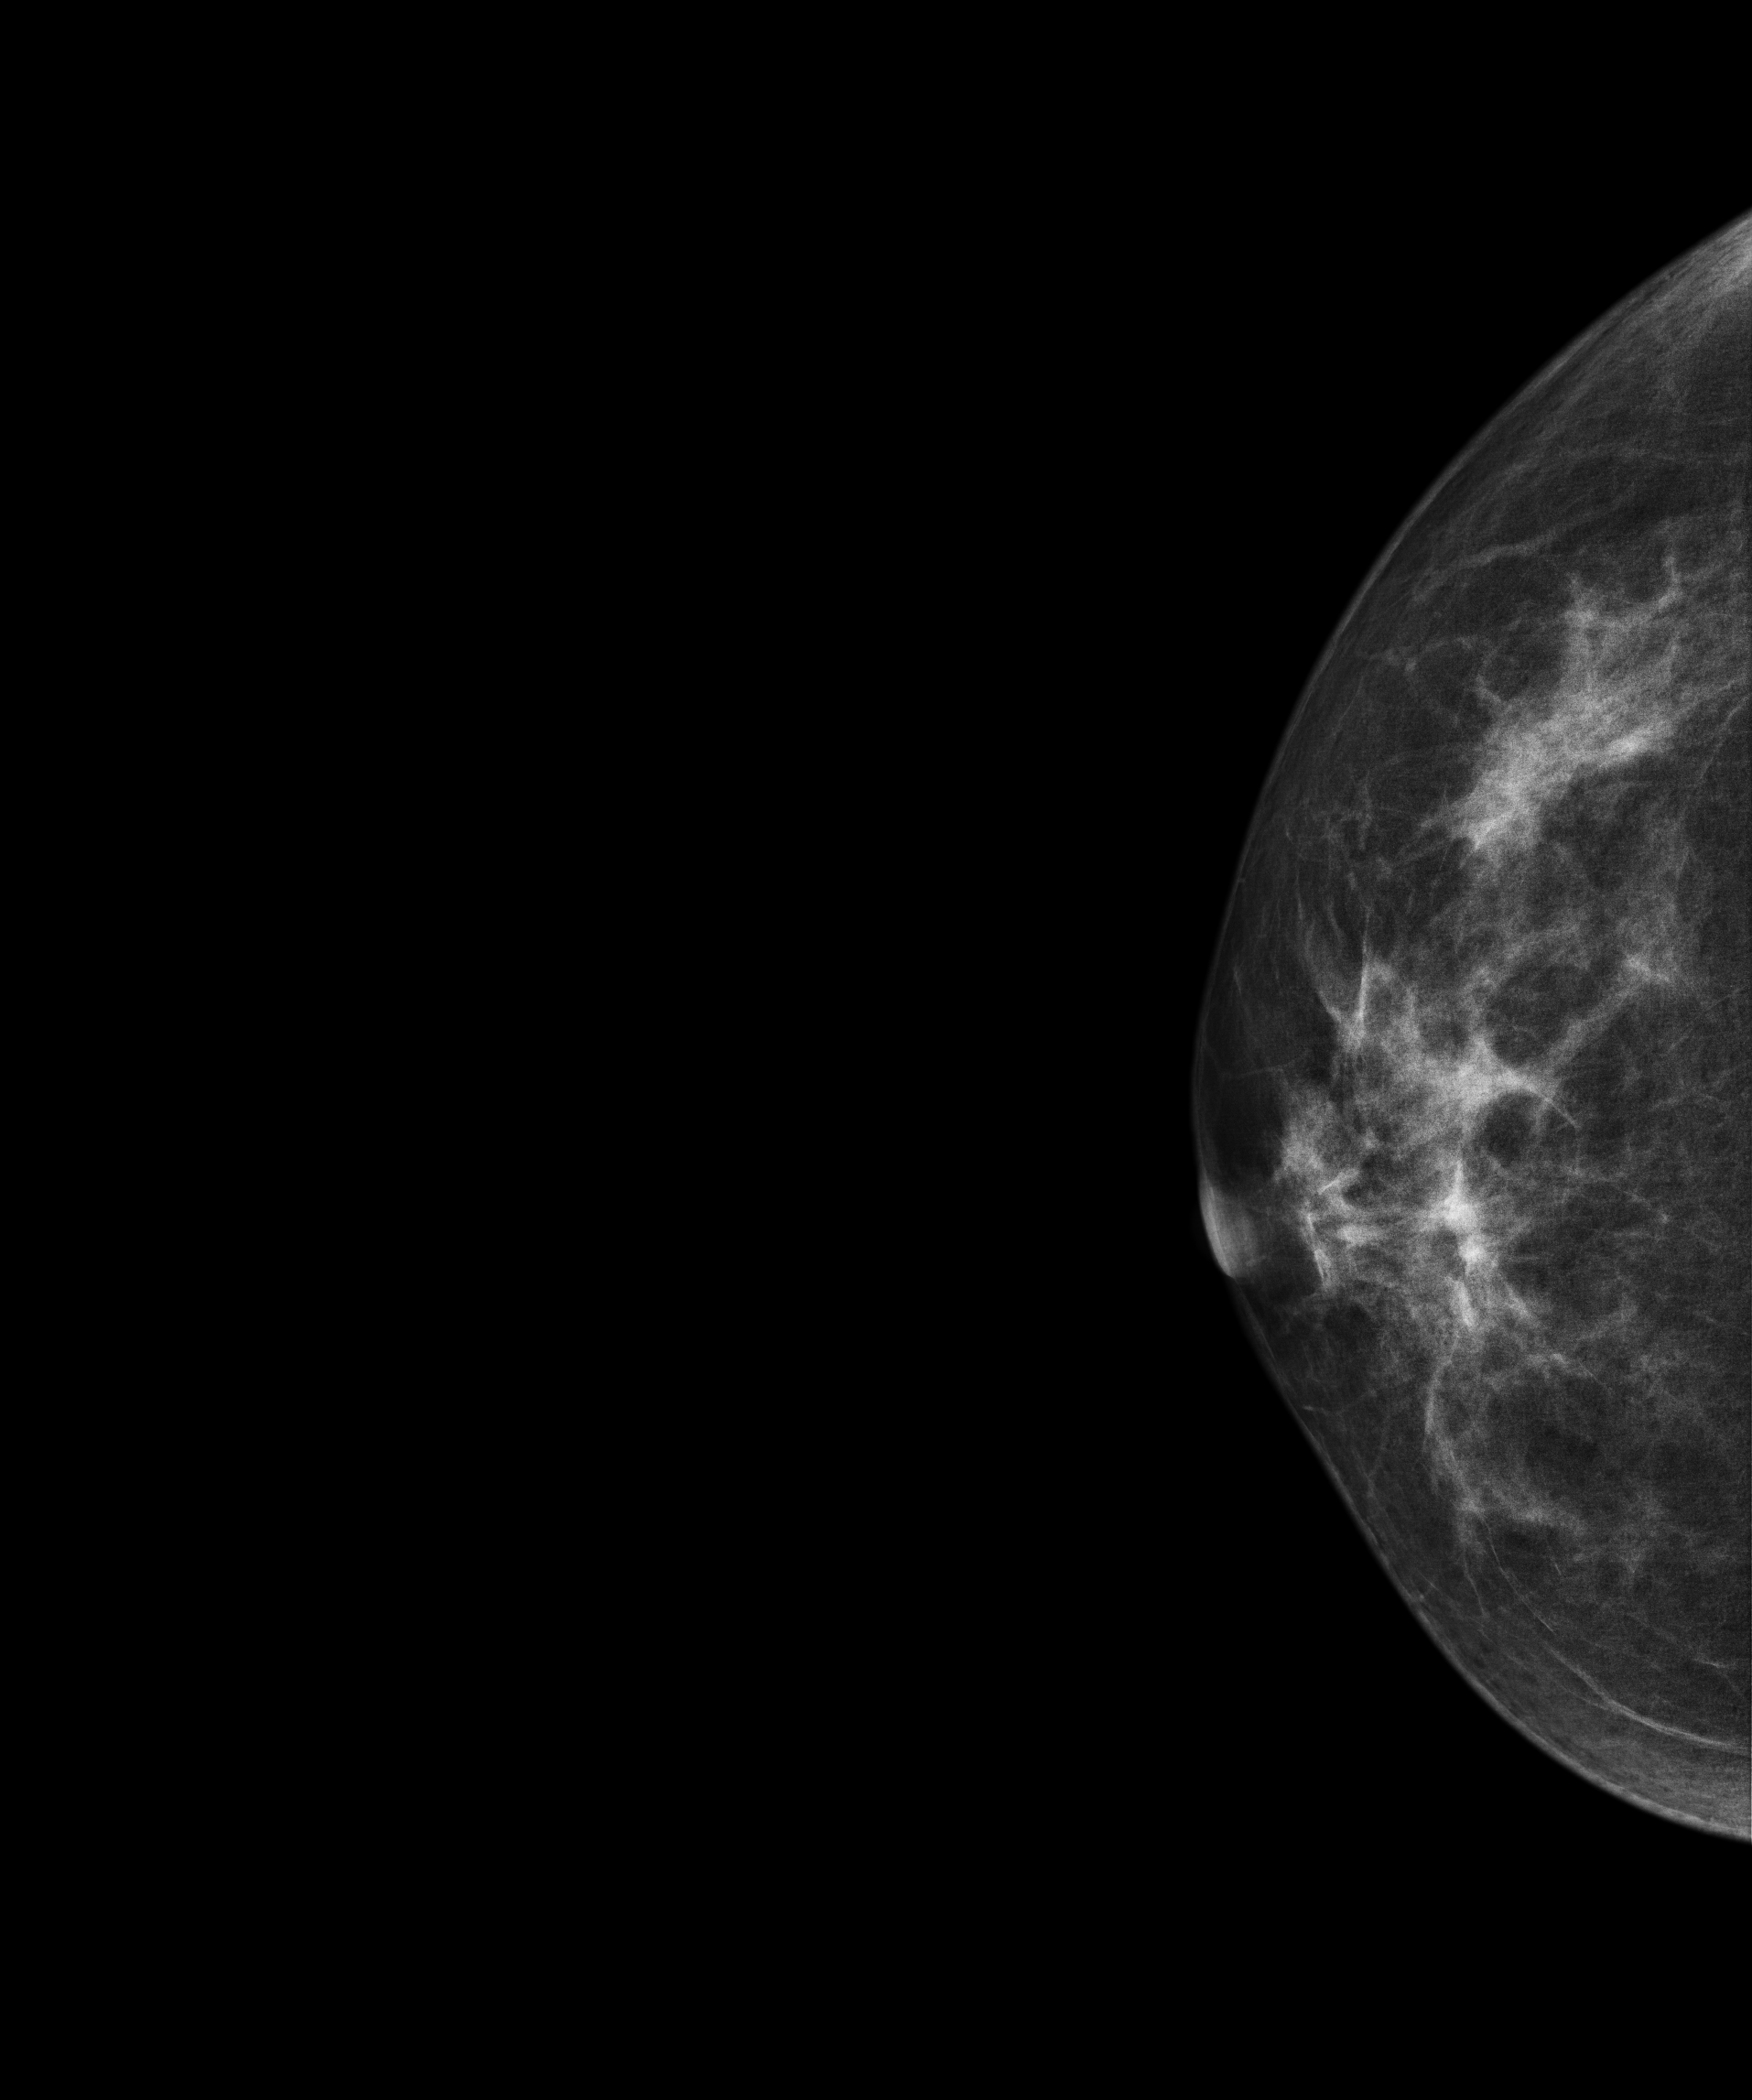
Mammogram, right breast, CC view. 37 y/o patient.
Contralateral breast — no documented abnormality on this side.